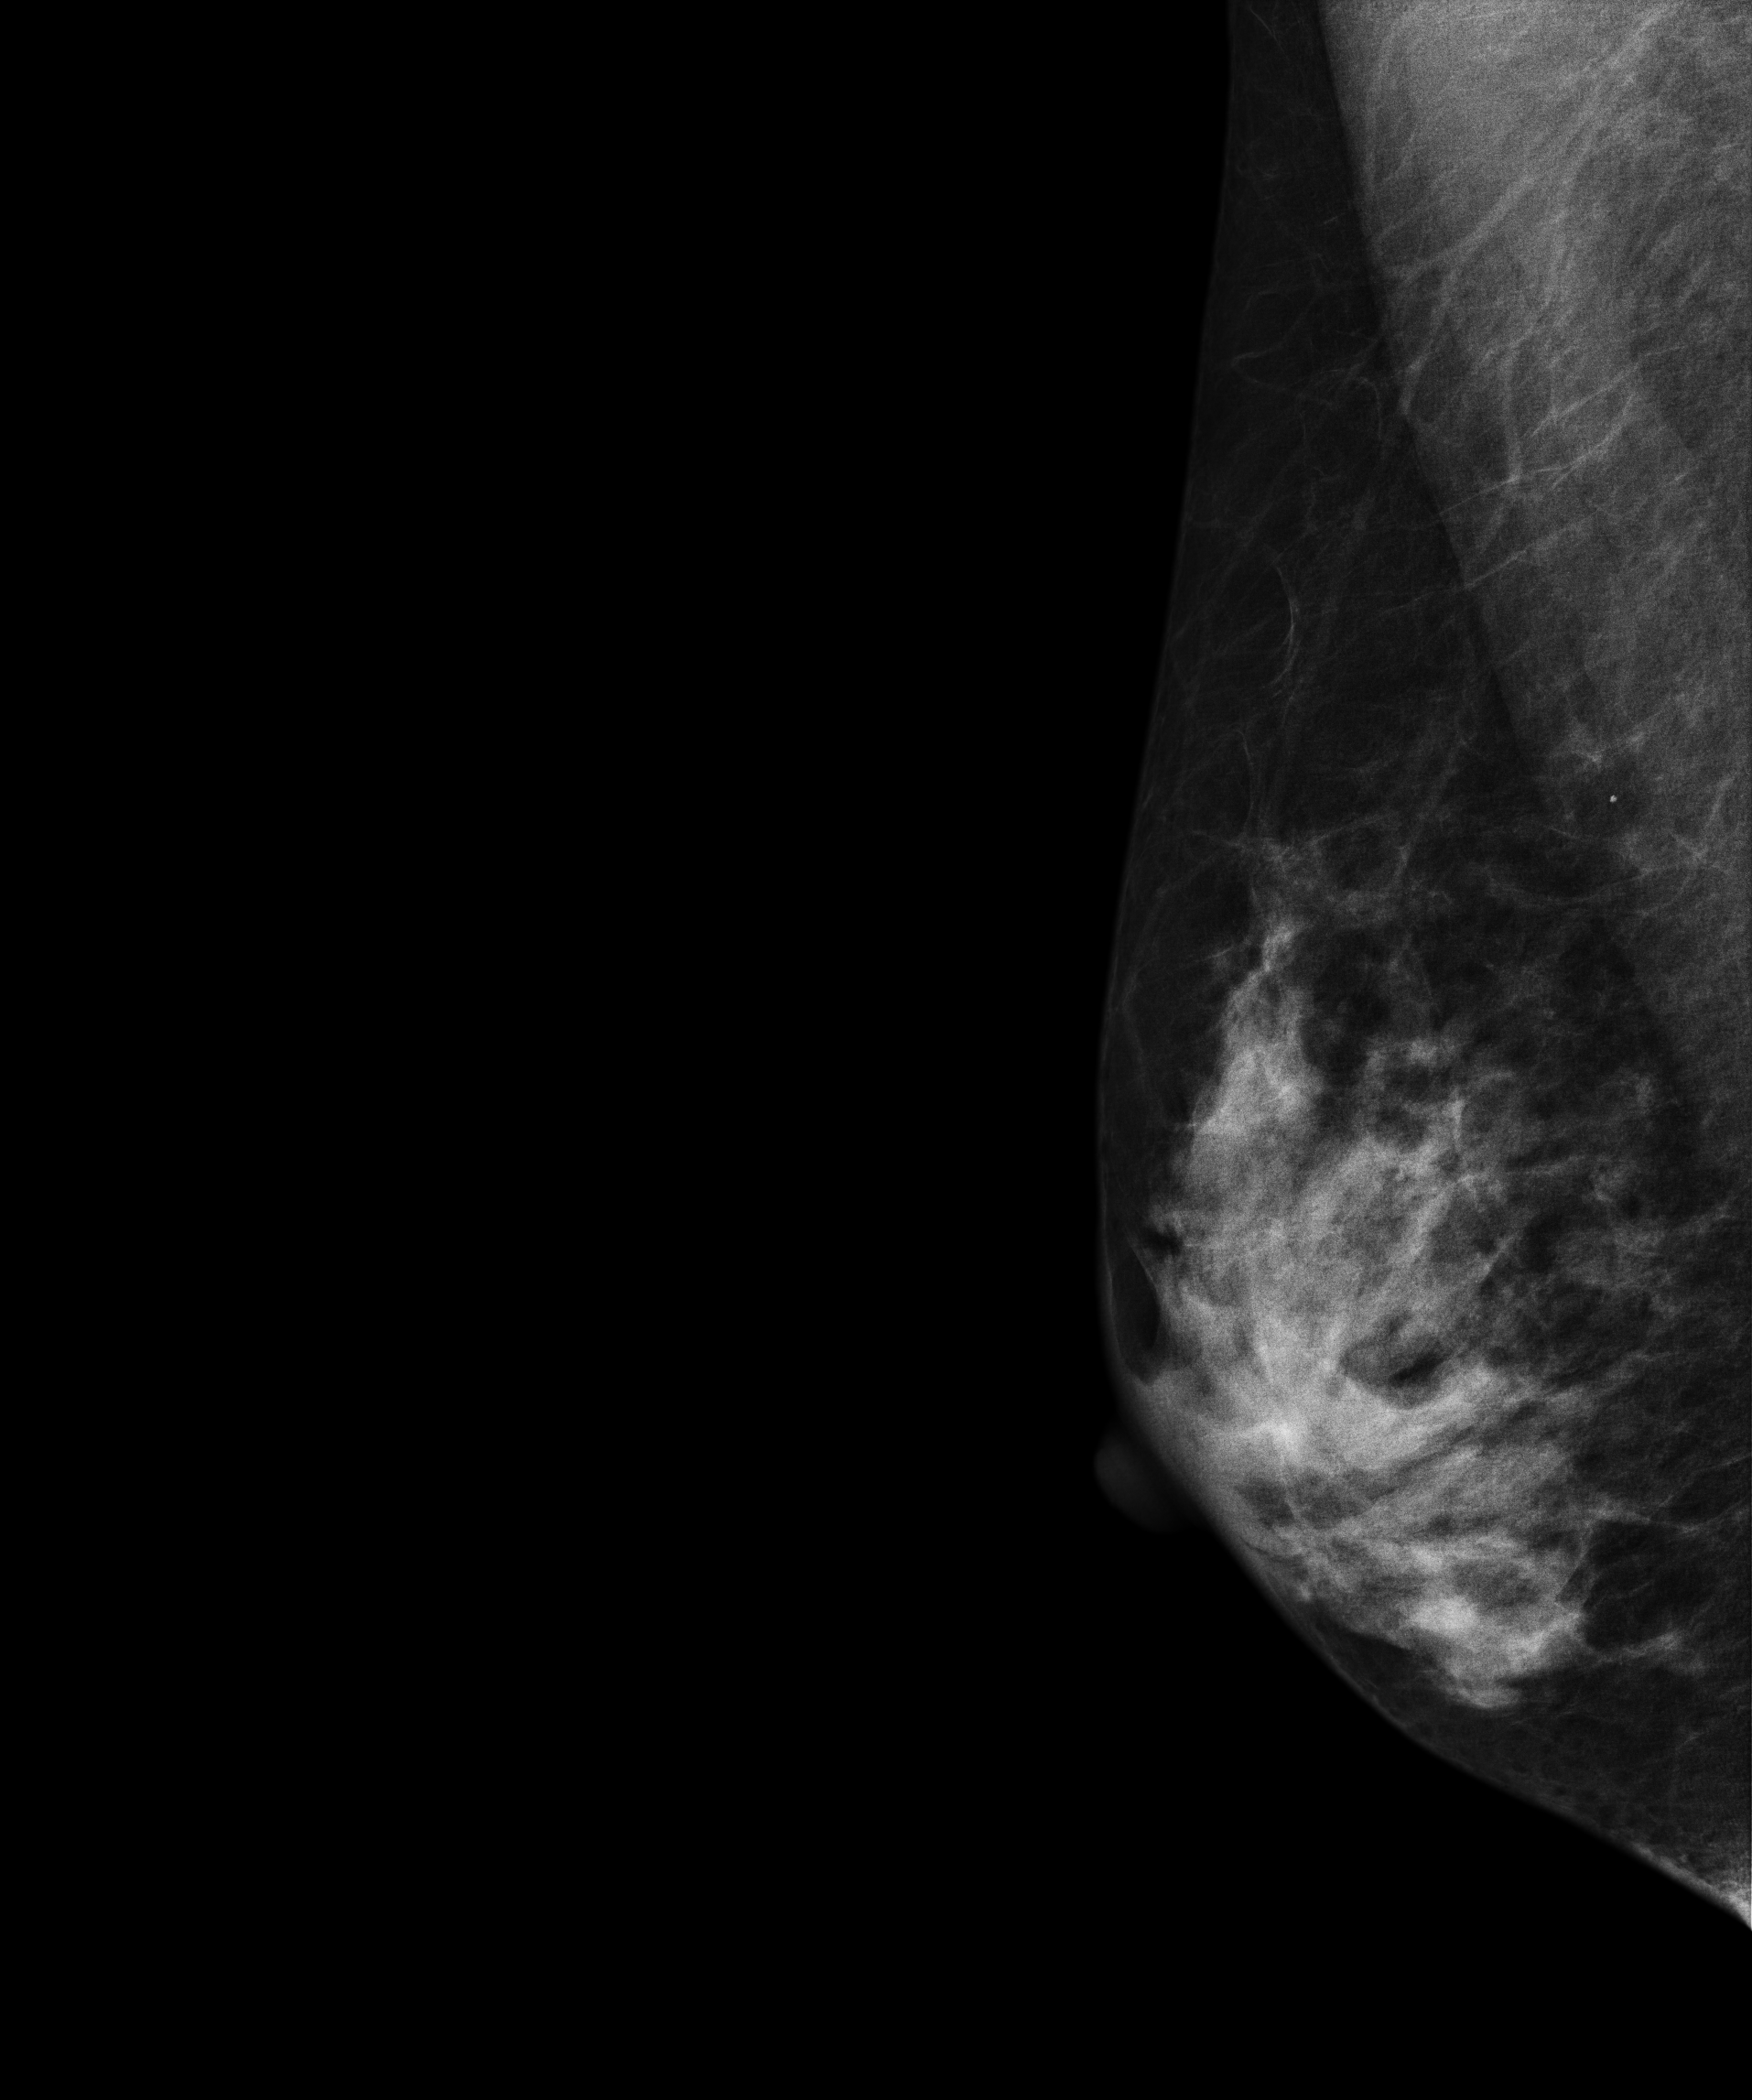
Medio-lateral oblique mammogram of the right breast. 40-year-old patient.
Contralateral breast — no documented abnormality on this side.